Digital mammography. Right breast, cranio-caudal projection. 40 y/o patient.
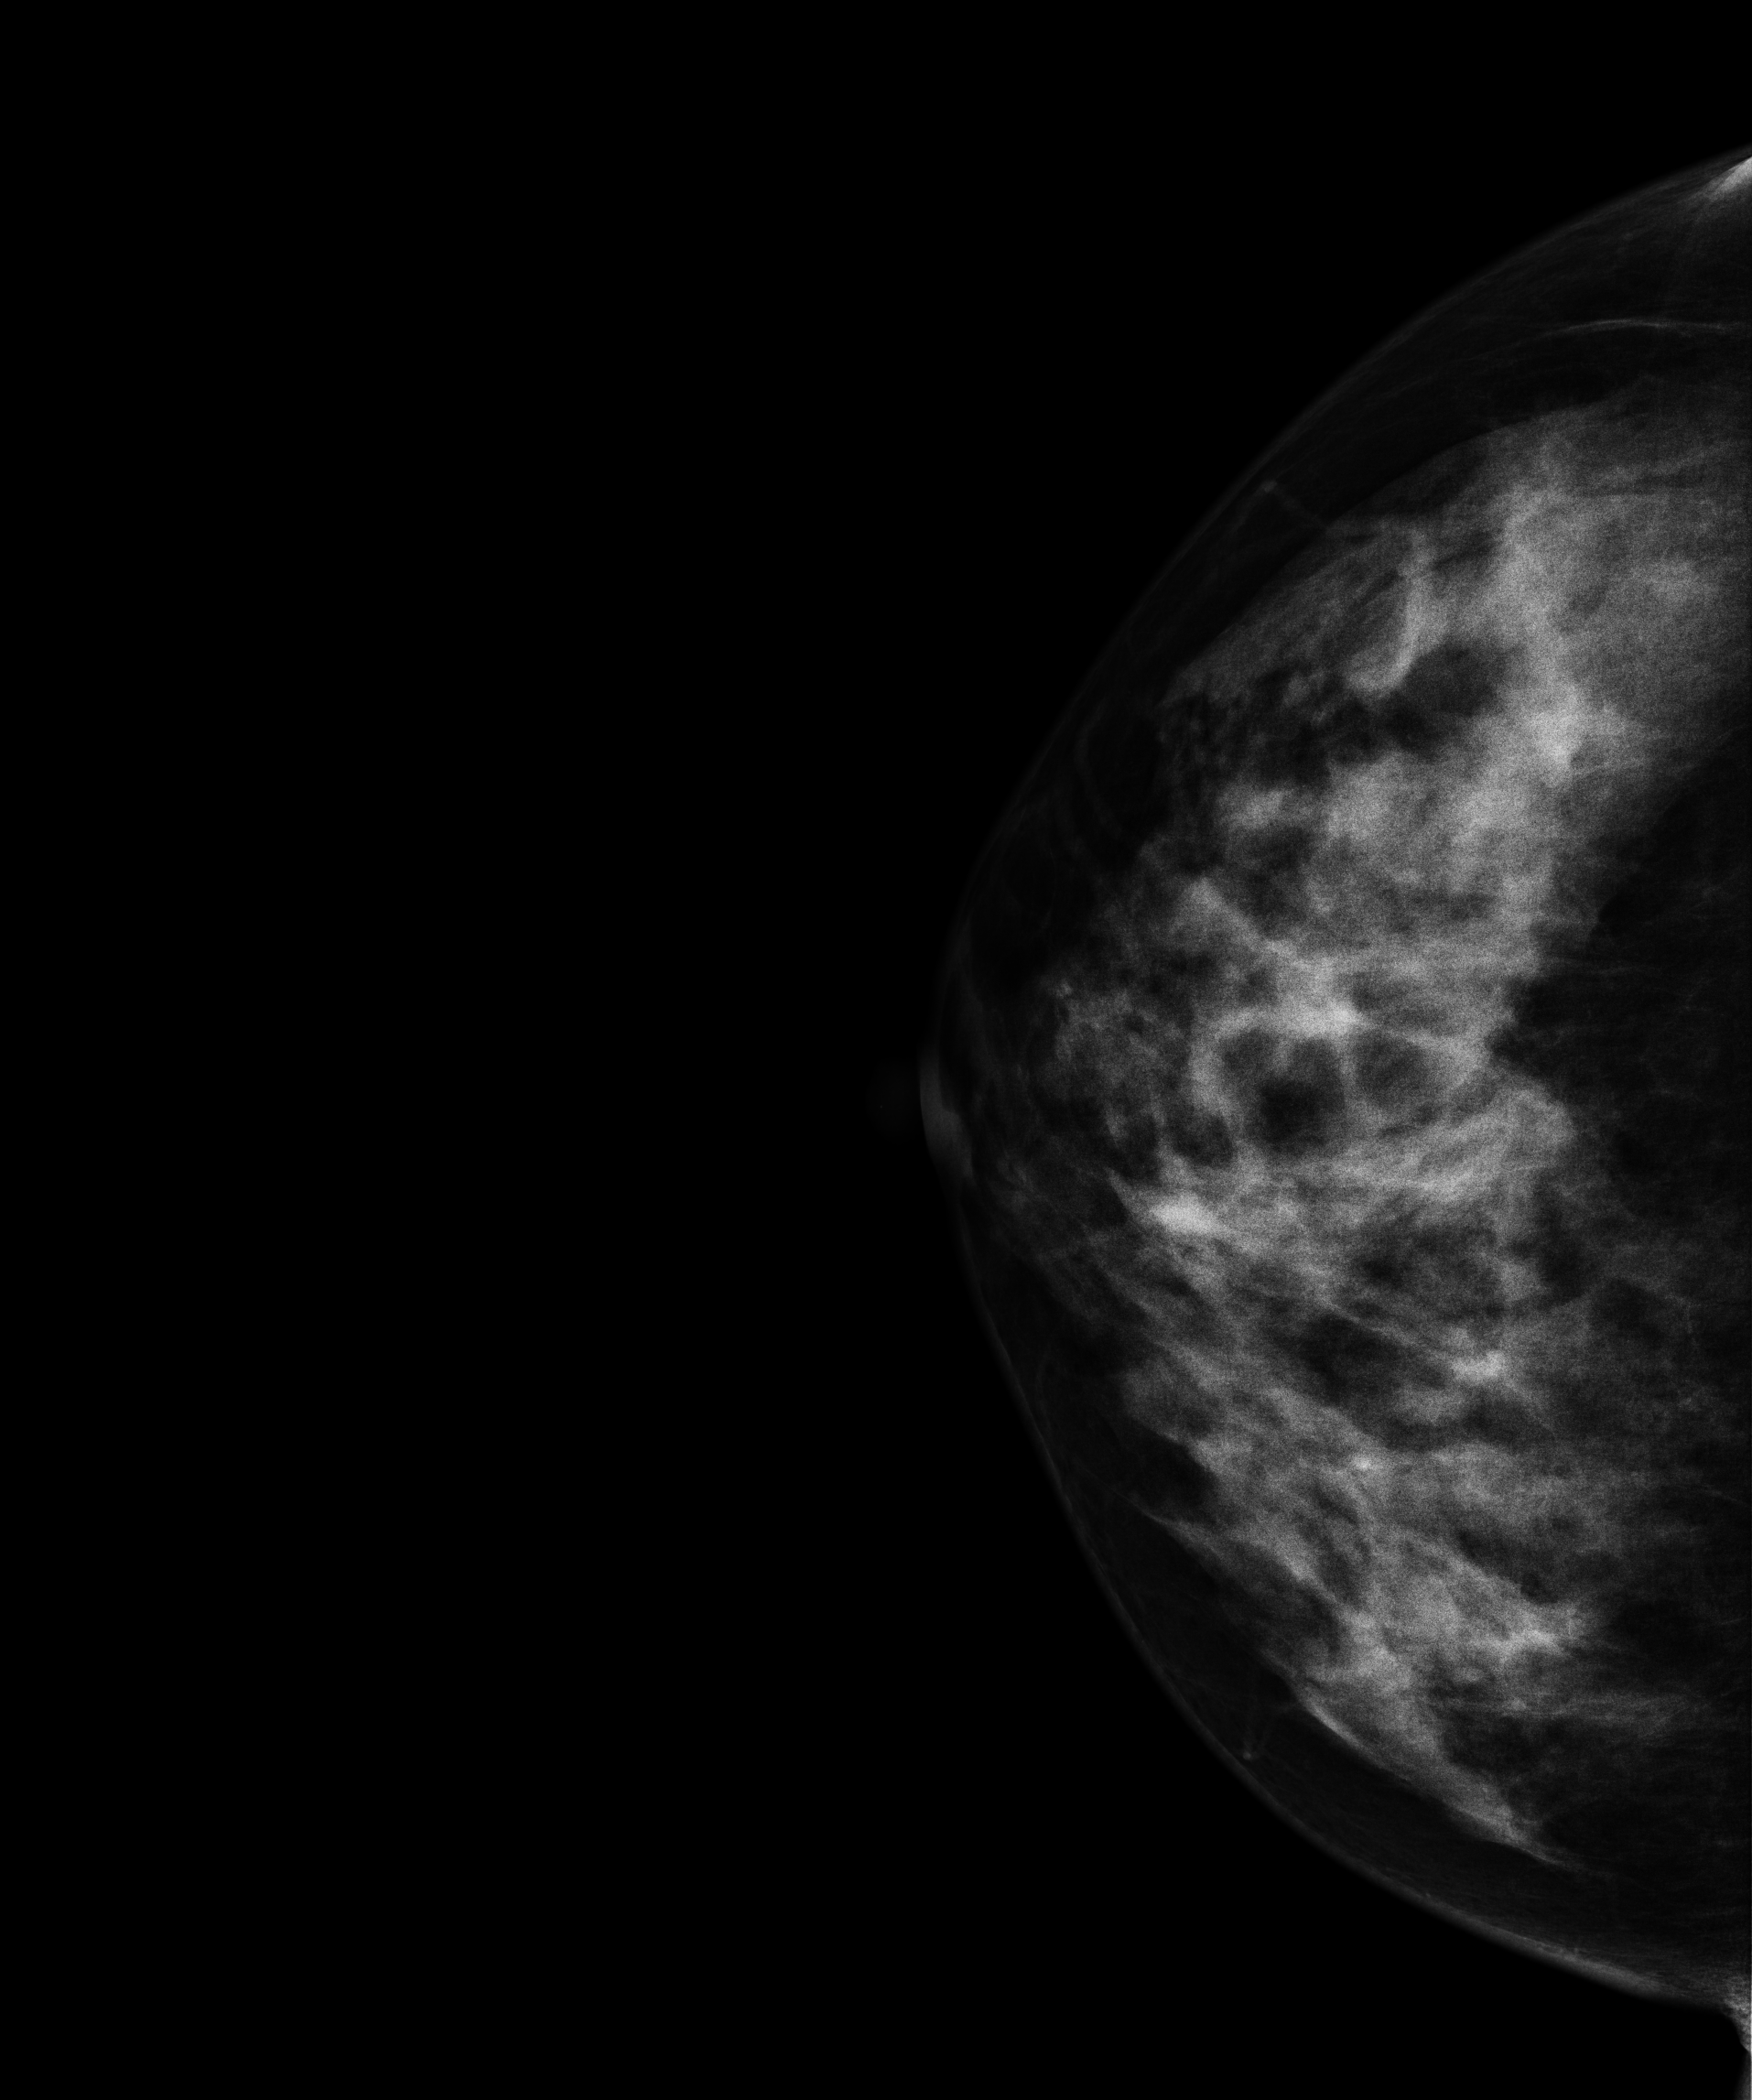
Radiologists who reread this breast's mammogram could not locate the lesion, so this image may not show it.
This breast has a mass, biopsy-confirmed benign.